Digital mammography. Right breast, CC projection. 69 y/o patient.
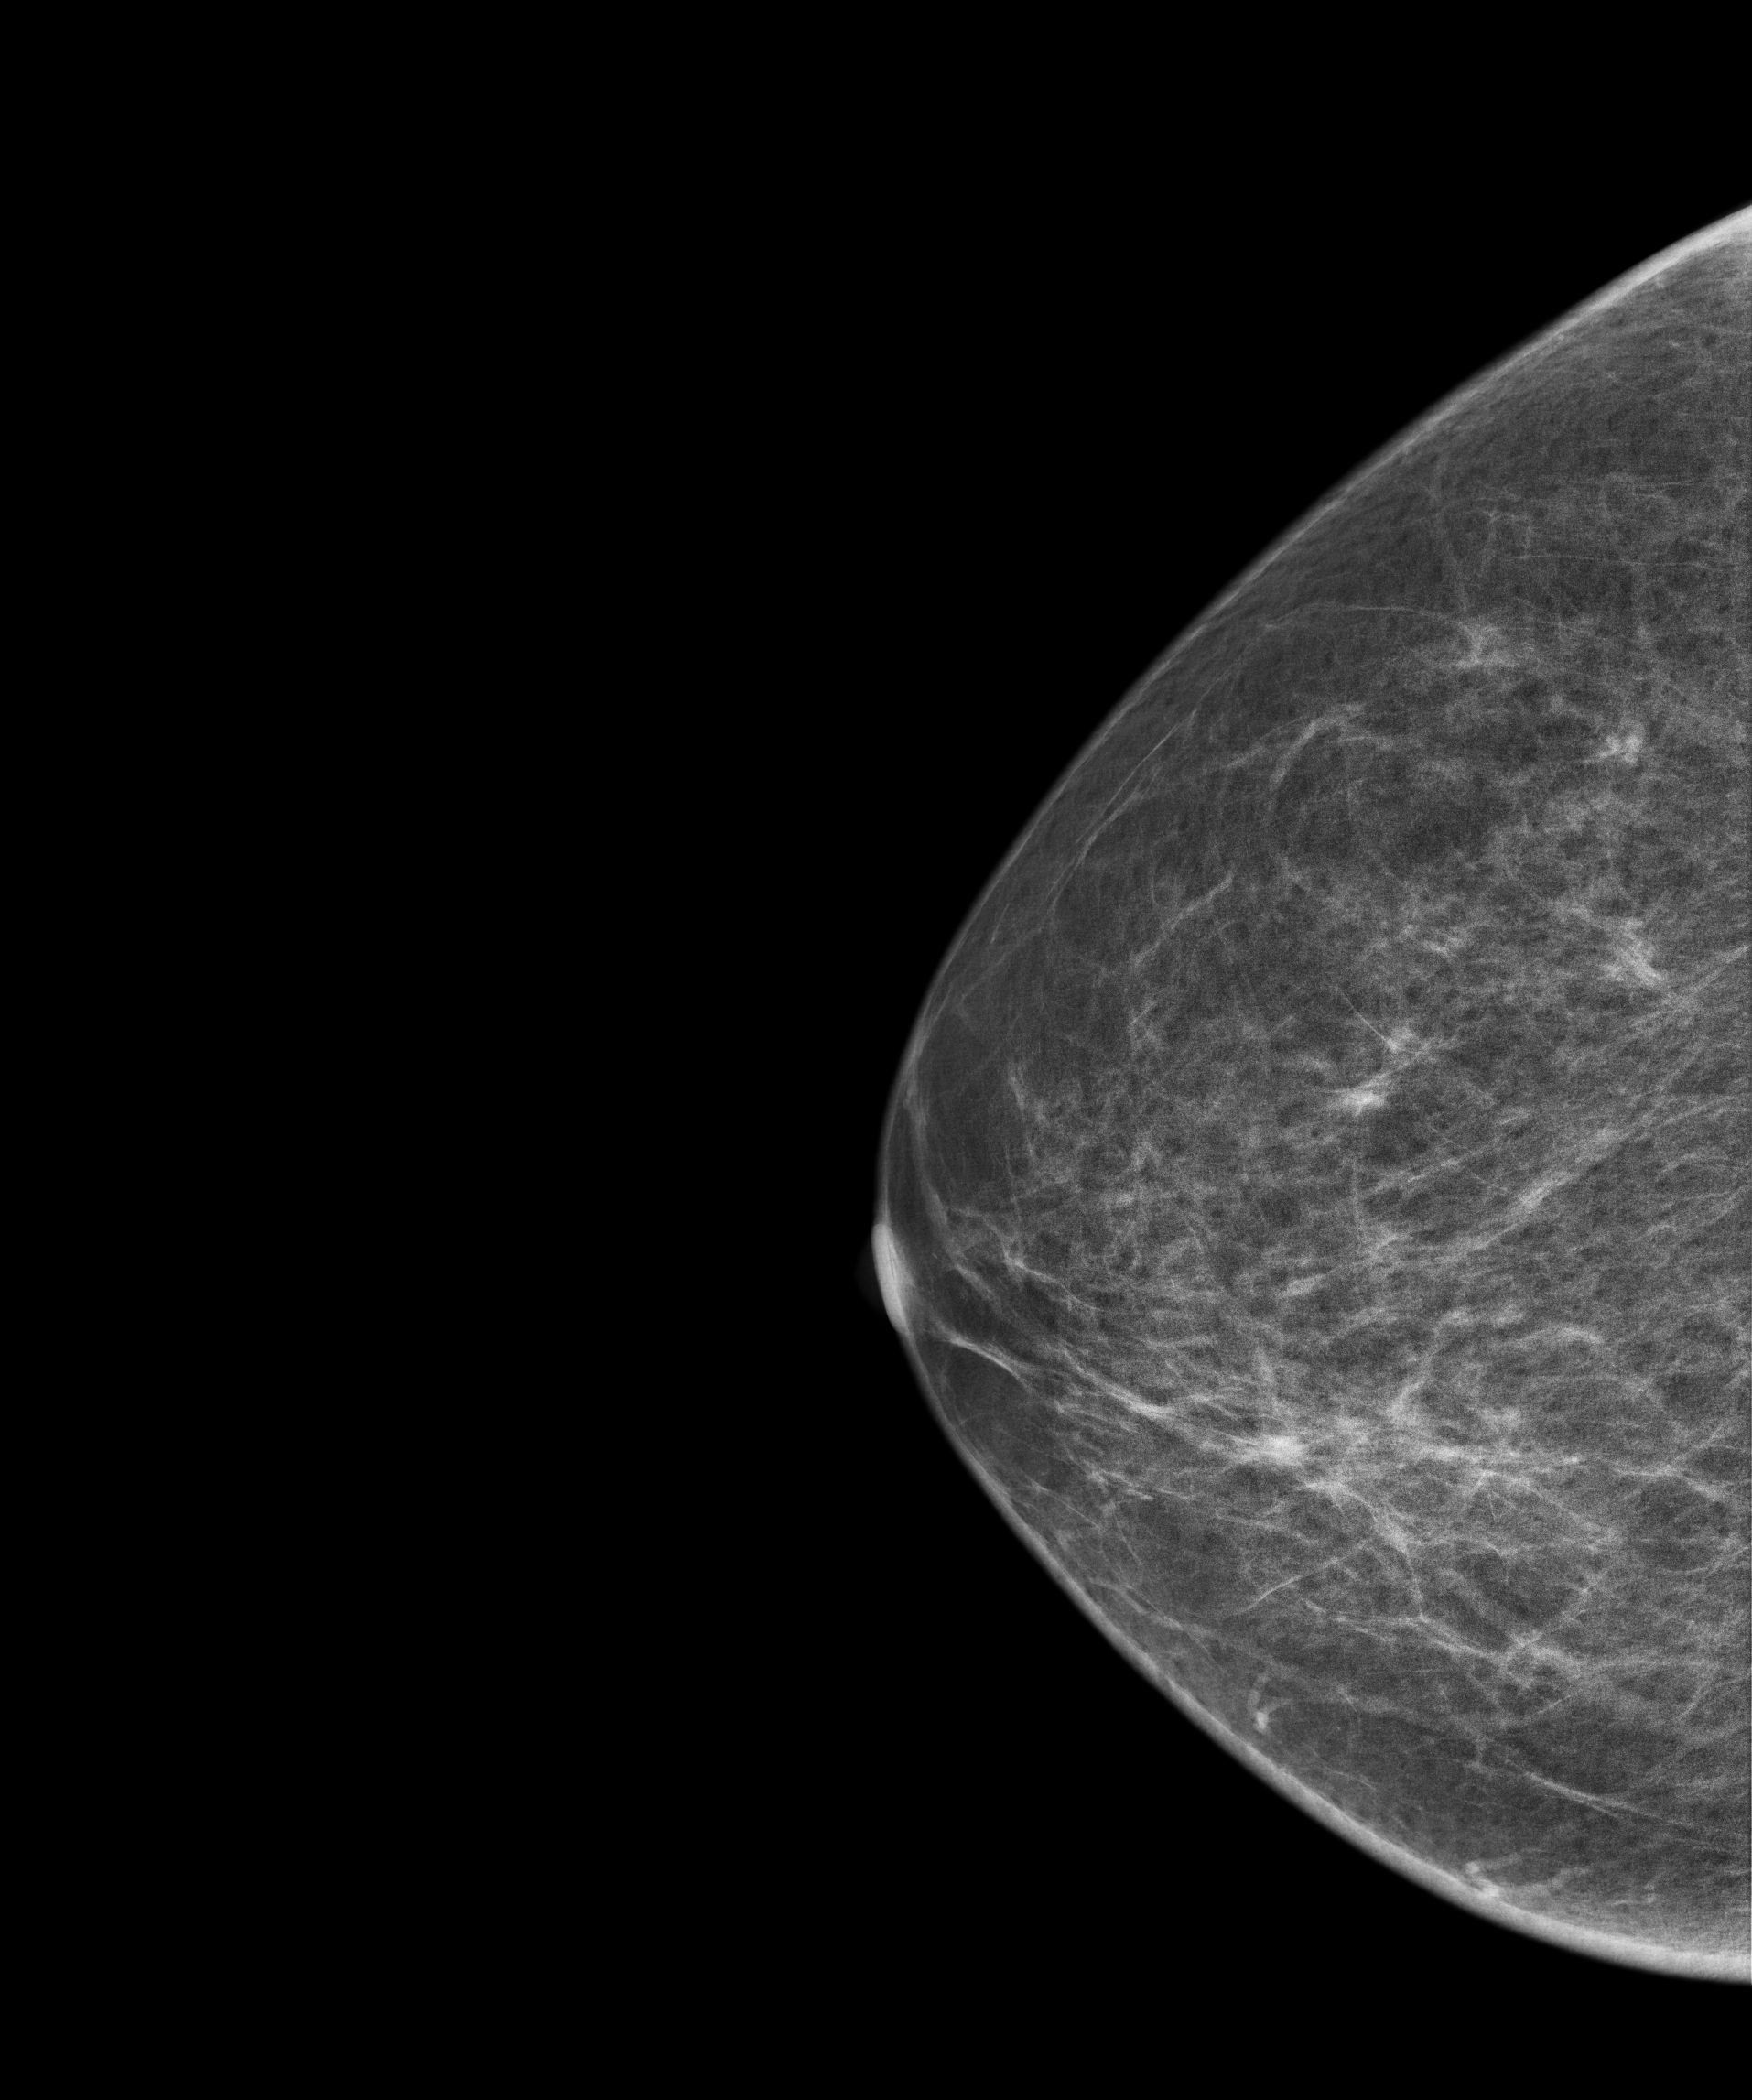
Contralateral breast — no documented abnormality on this side.